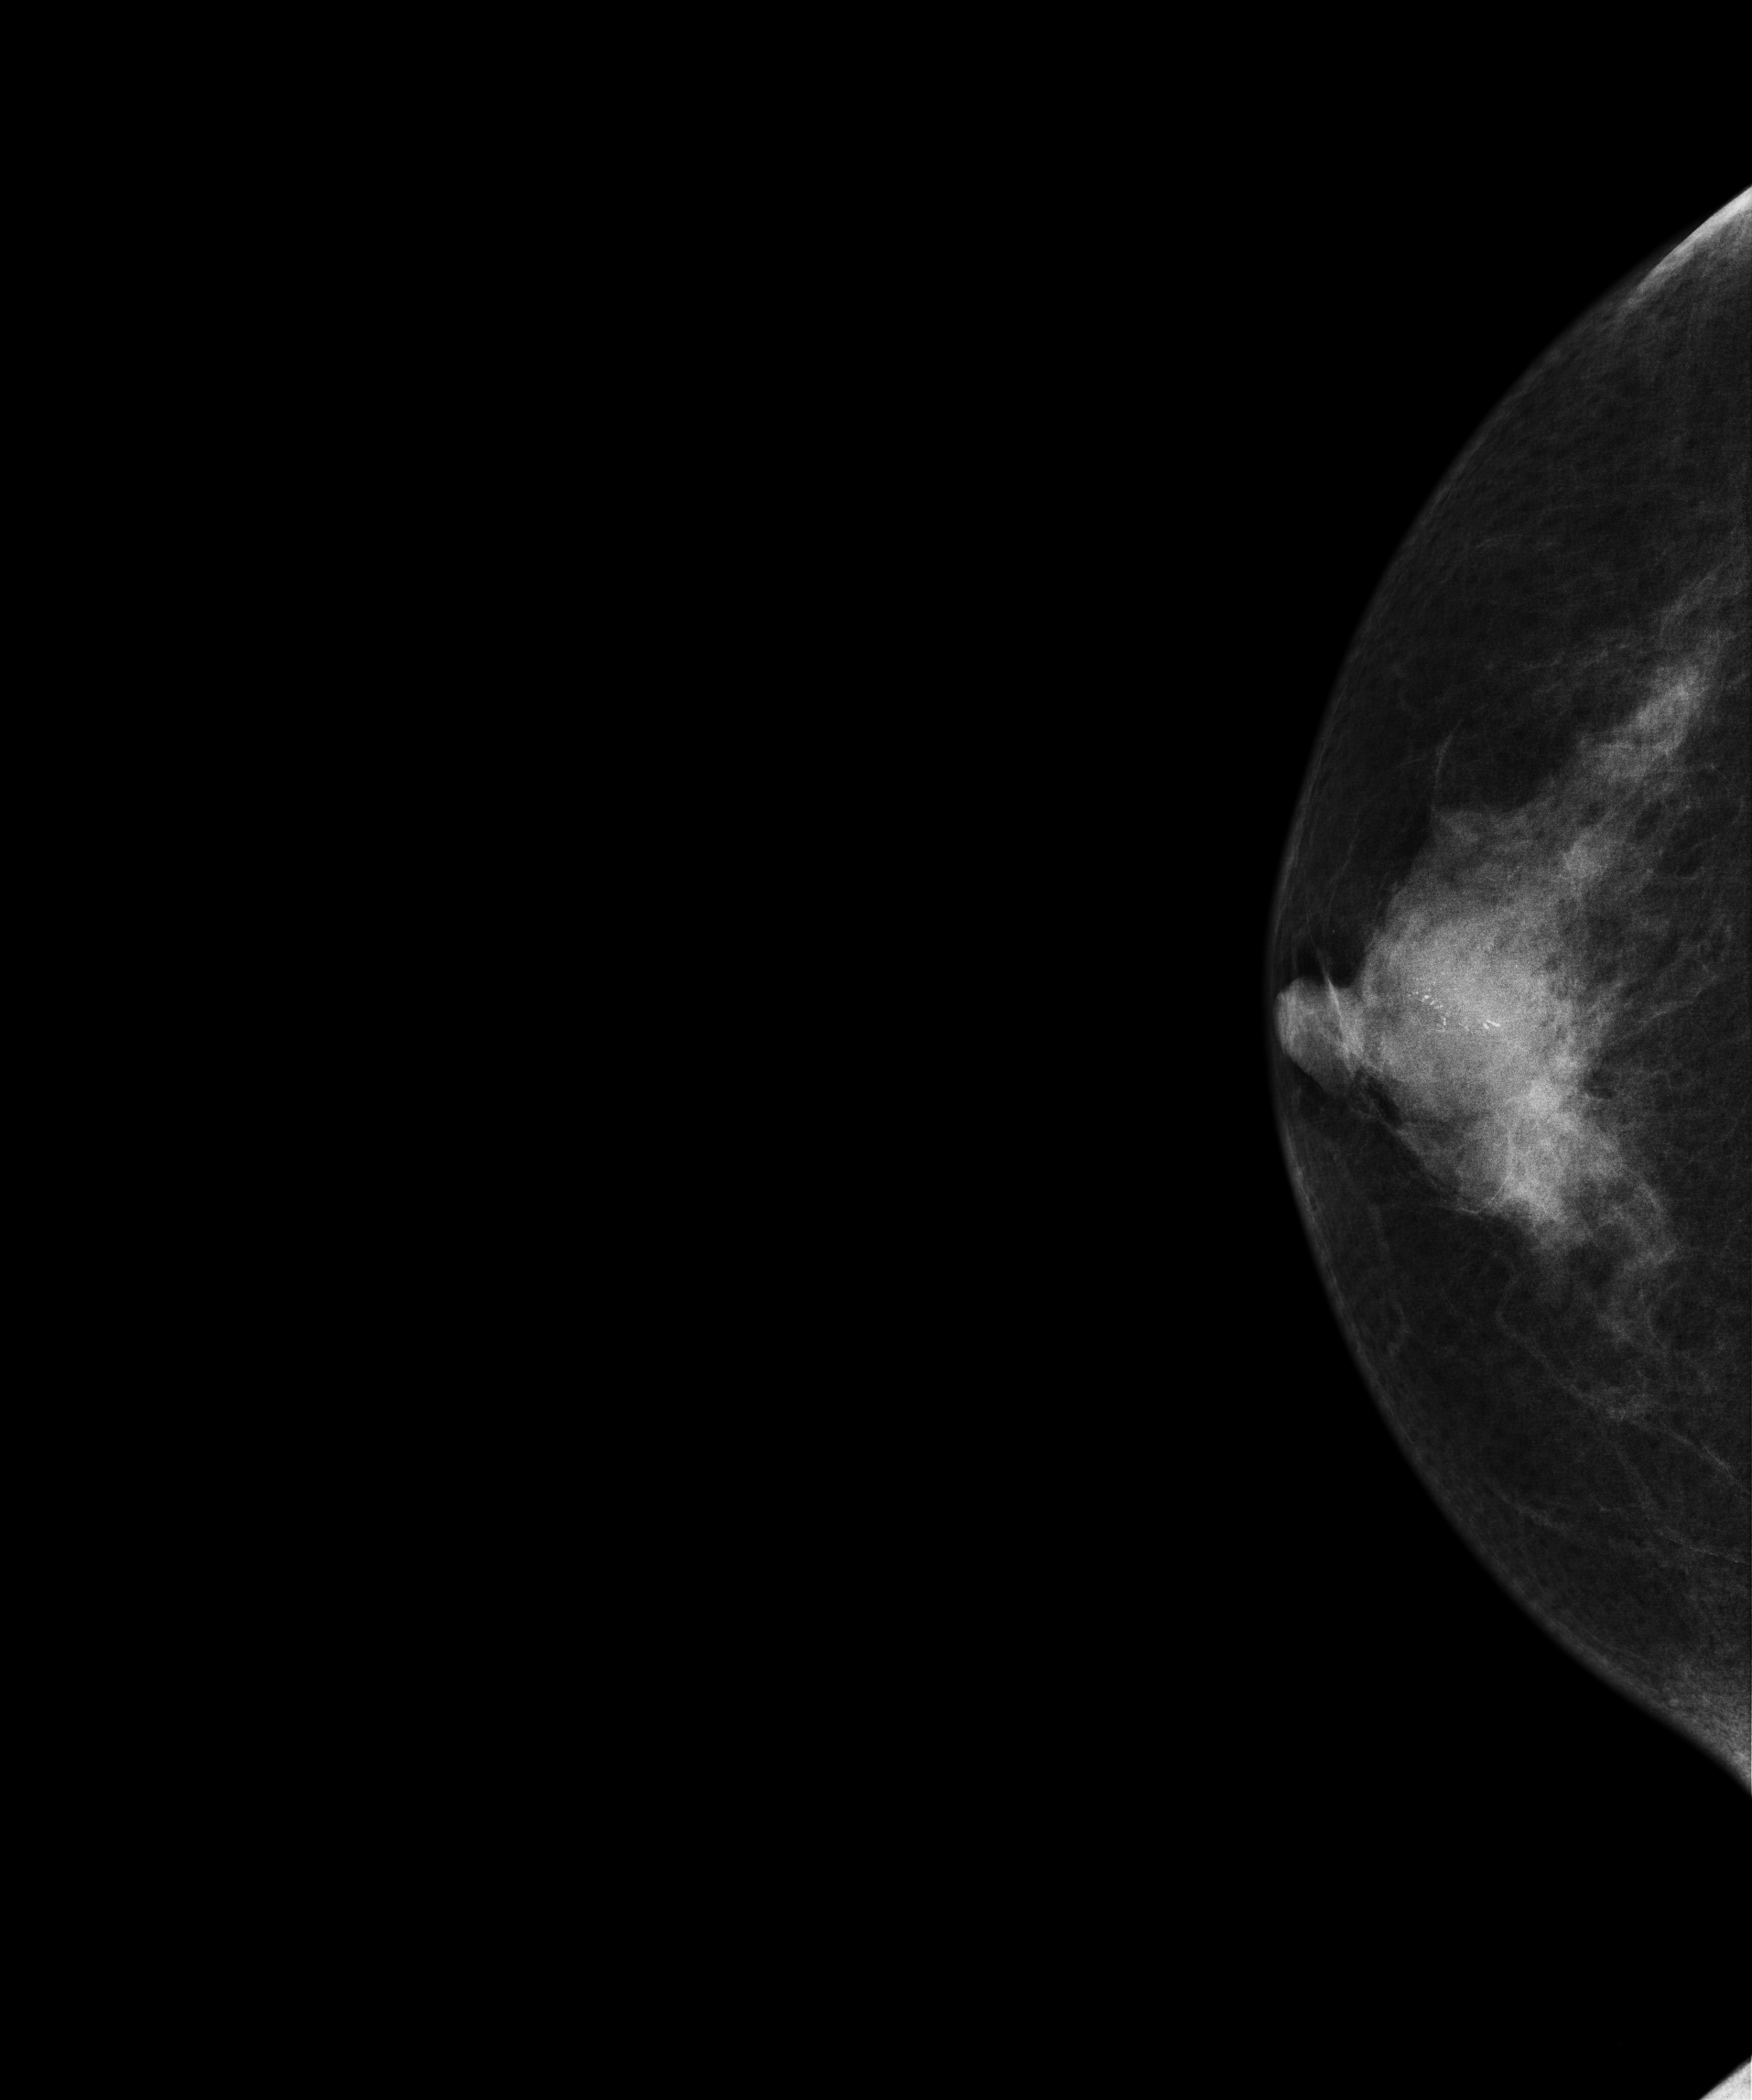
CC mammogram of the right breast. 53 y/o patient.
This breast has a mass and calcifications, histologically confirmed malignant. Molecular subtype: luminal B.